Mammogram, right breast, CC view. Patient age 41.
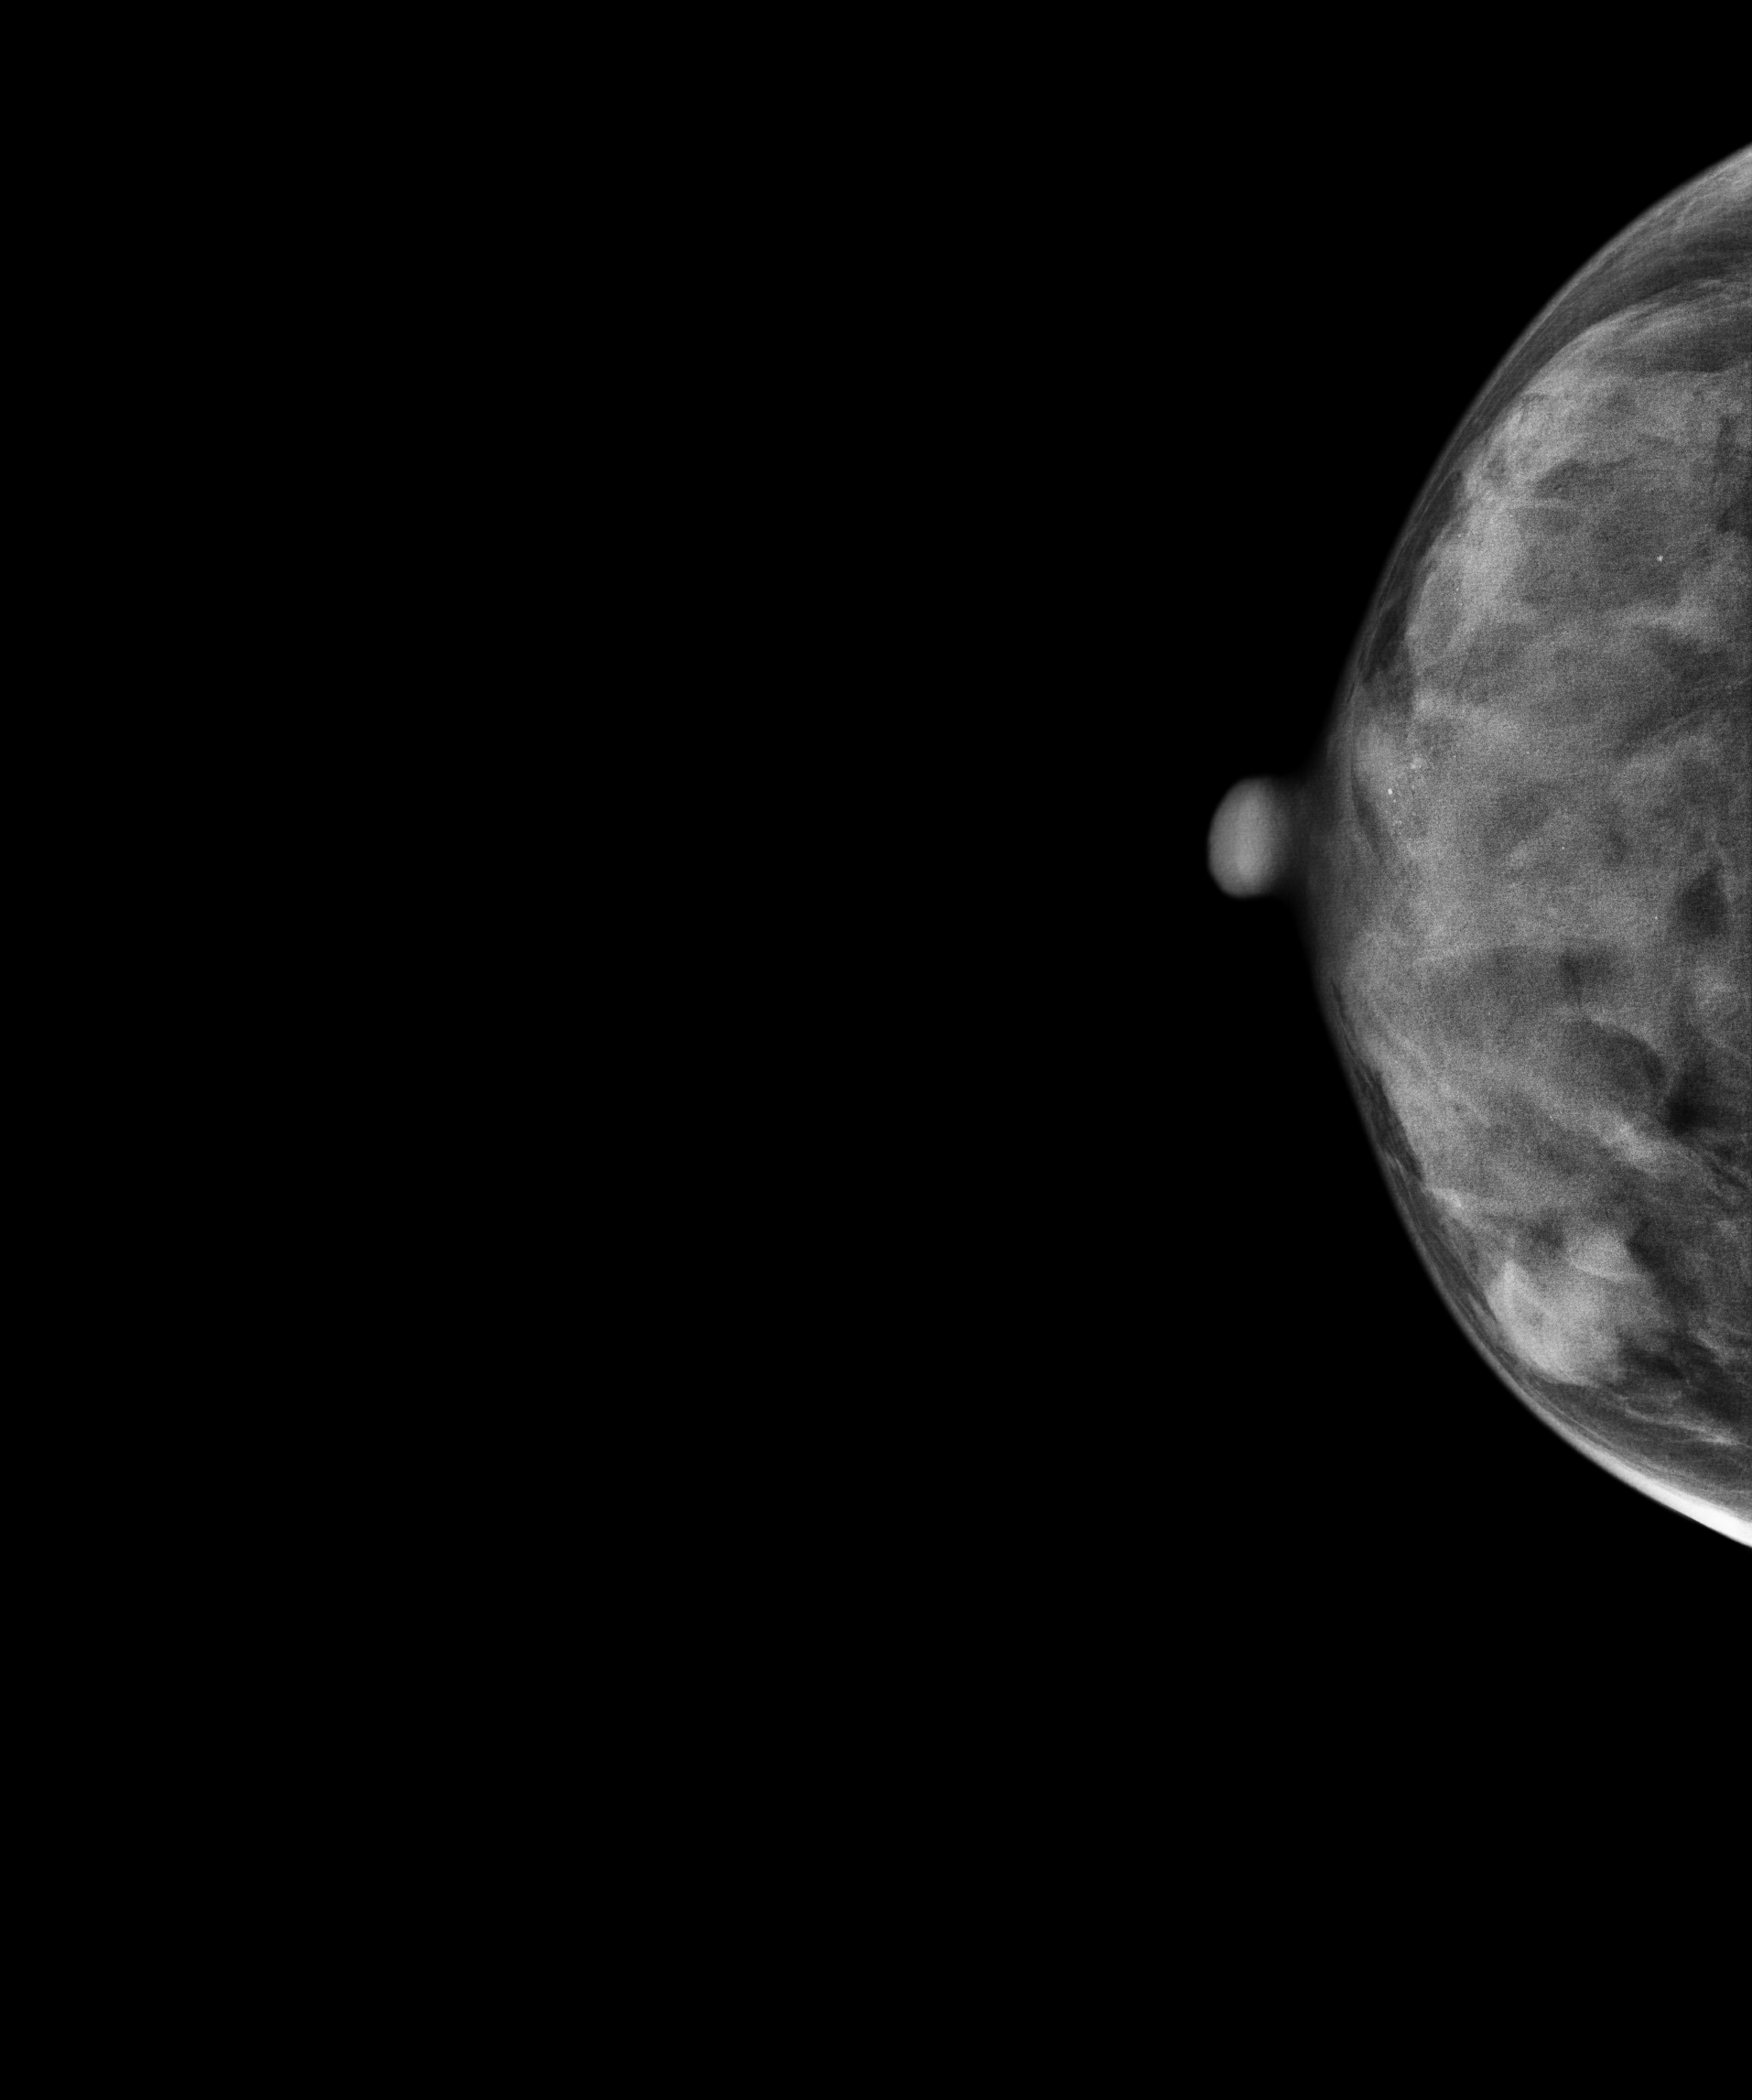
This breast has a mass and calcifications, pathology-confirmed benign.